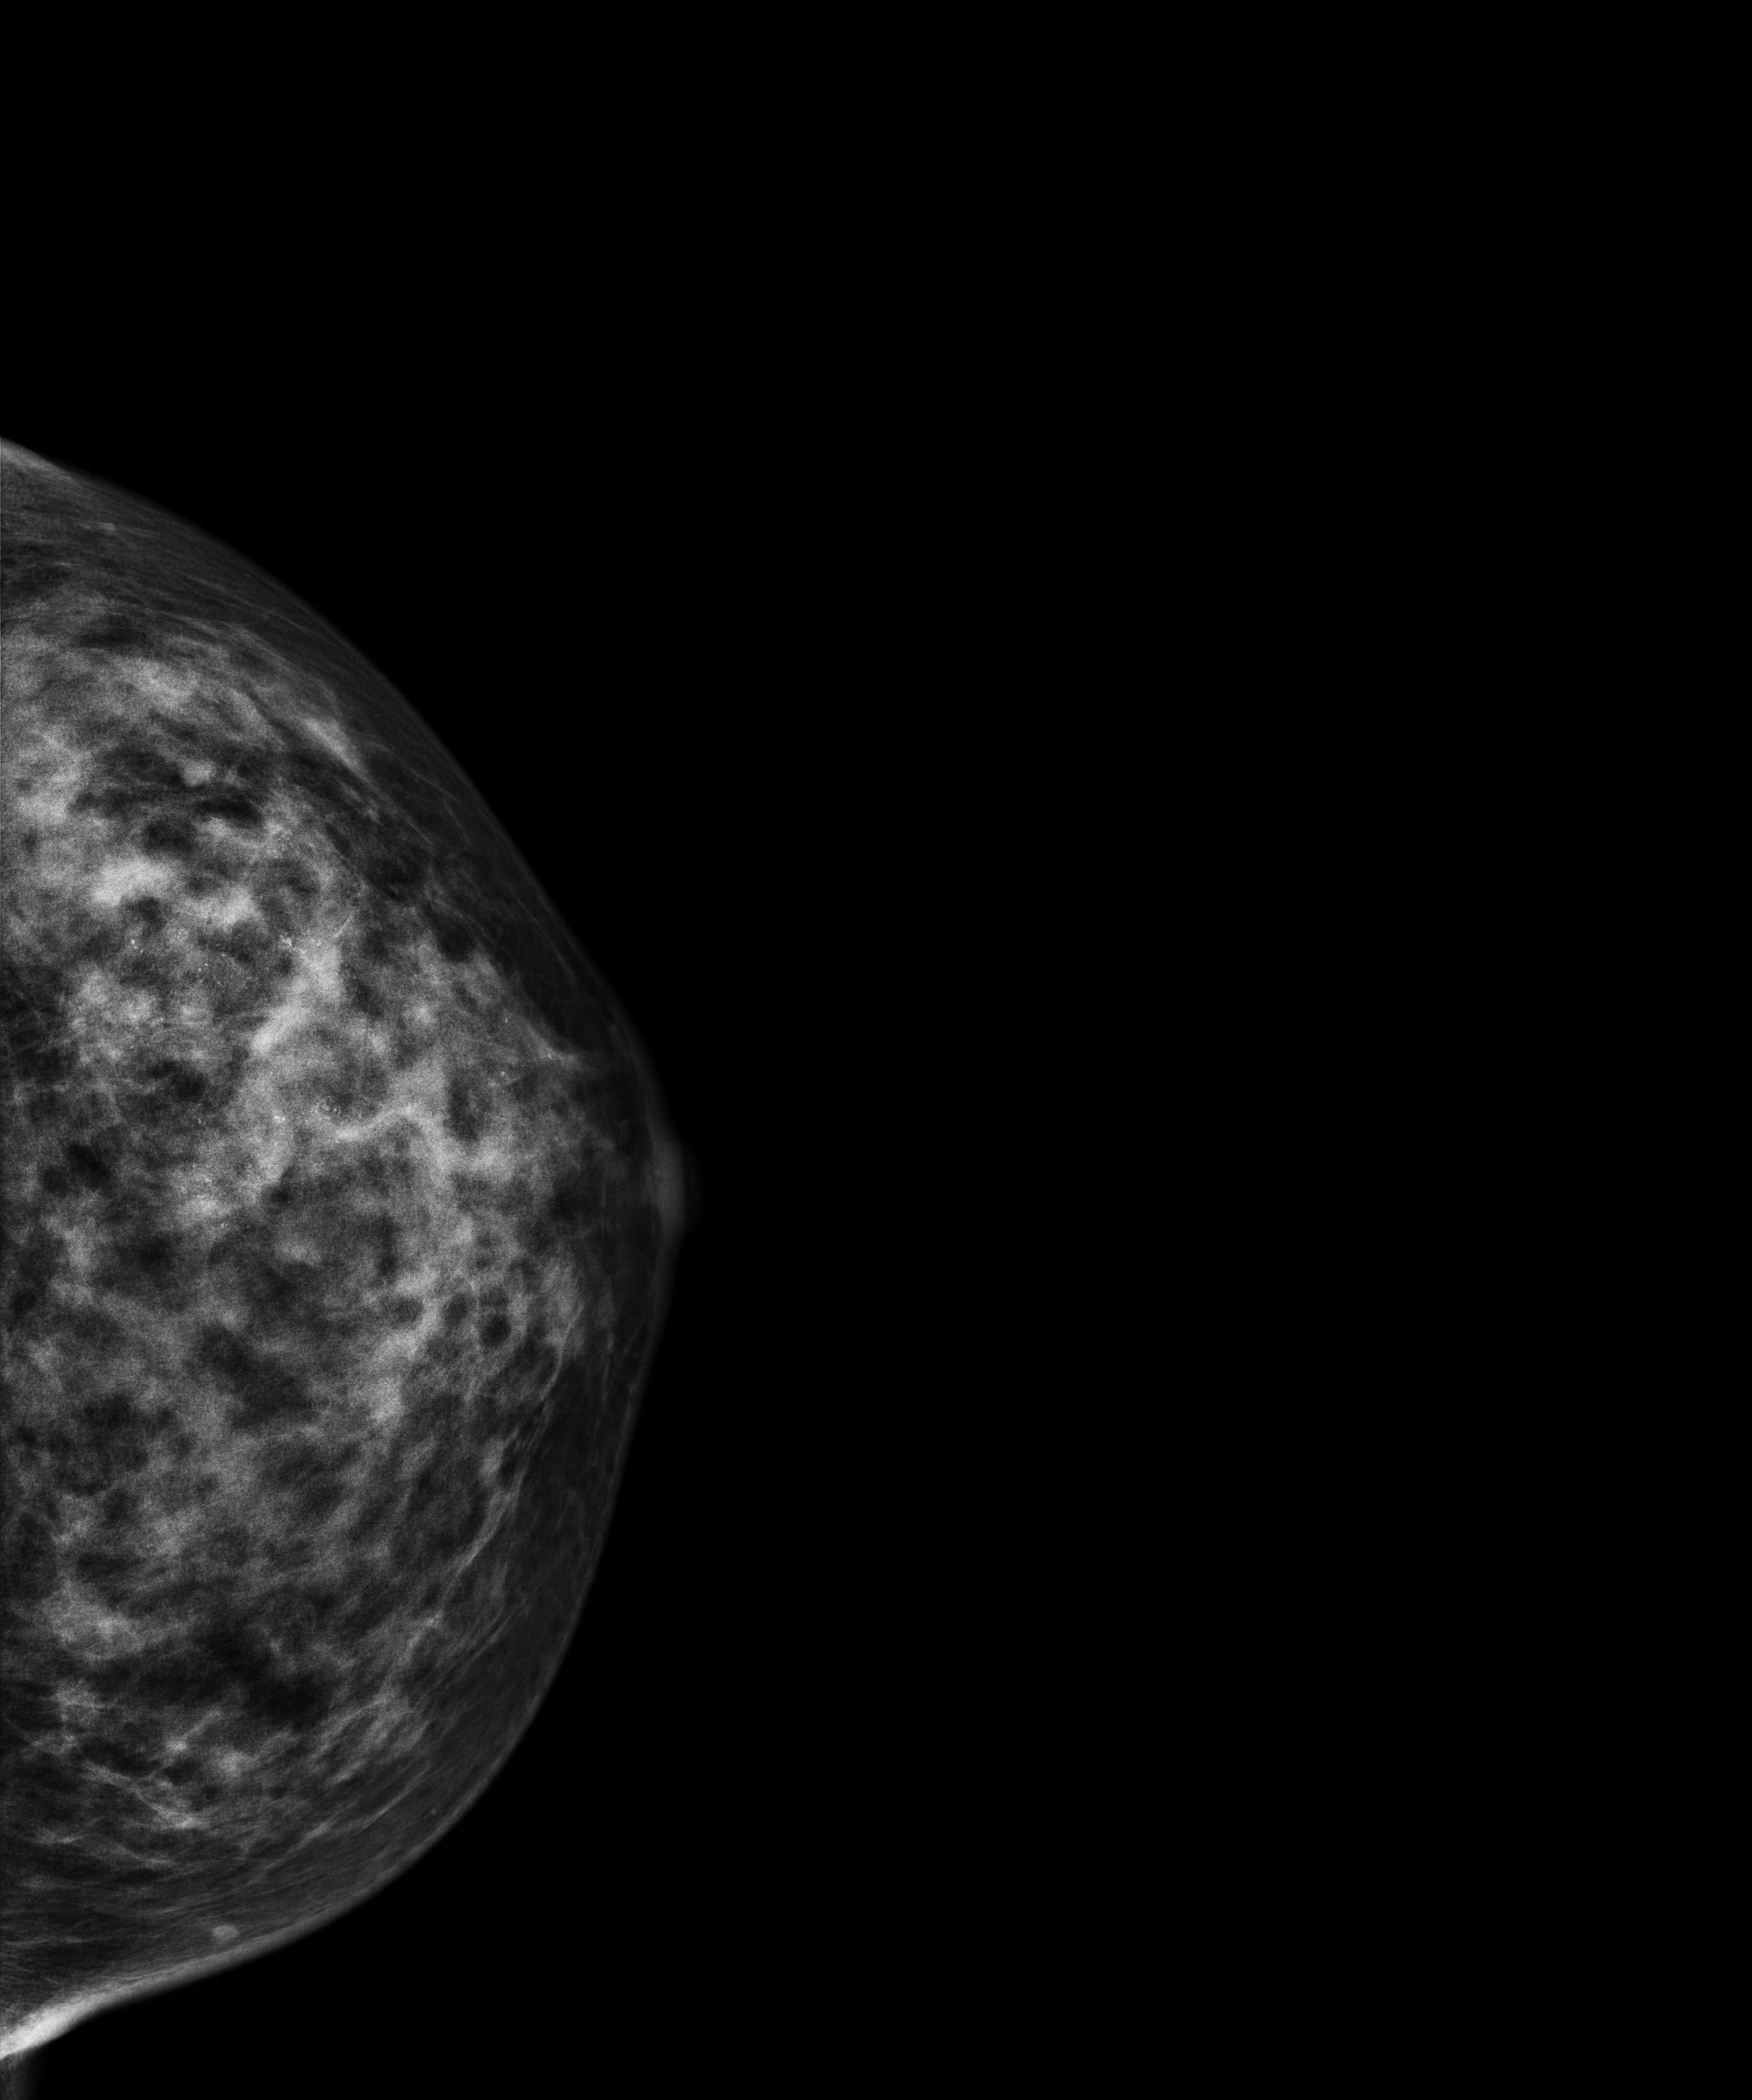
Mammogram, left breast, CC view. 33-year-old patient.
This breast has a mass and calcifications, biopsy-proven malignant.